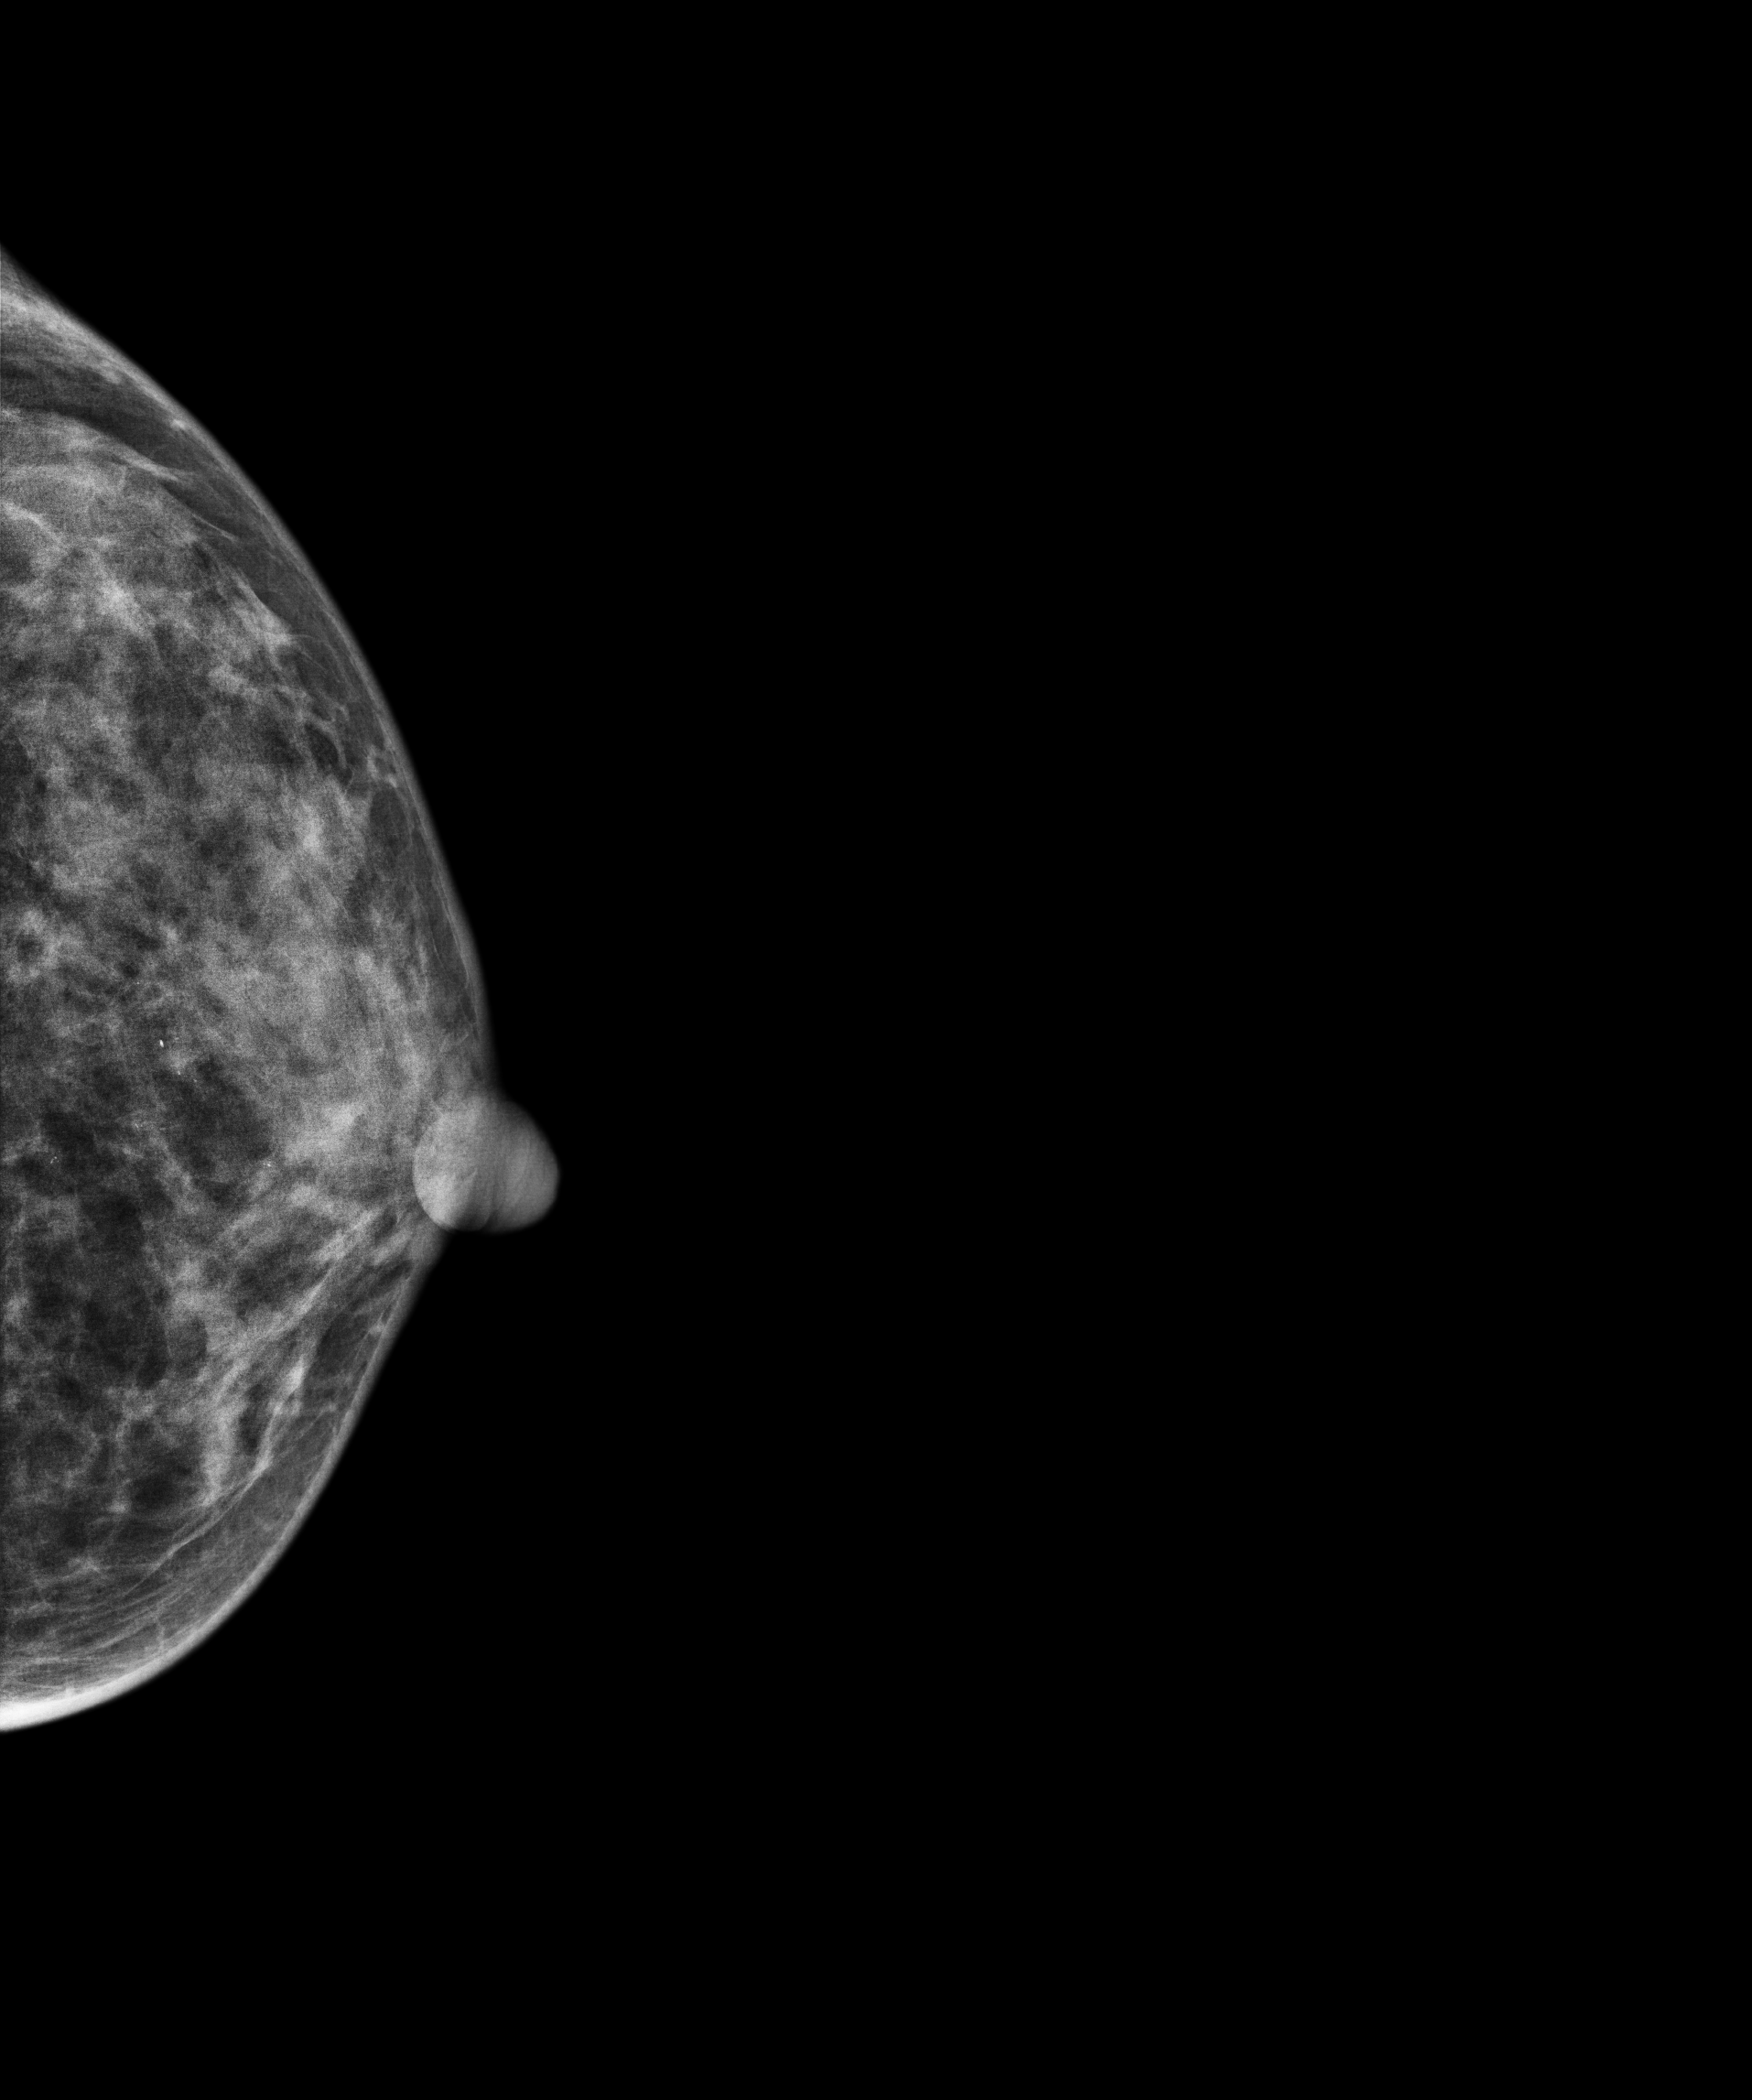
Mammogram — left CC. 39-year-old patient.
This breast has calcifications, biopsy-confirmed malignant.